Mammogram — left MLO. 48 y/o patient.
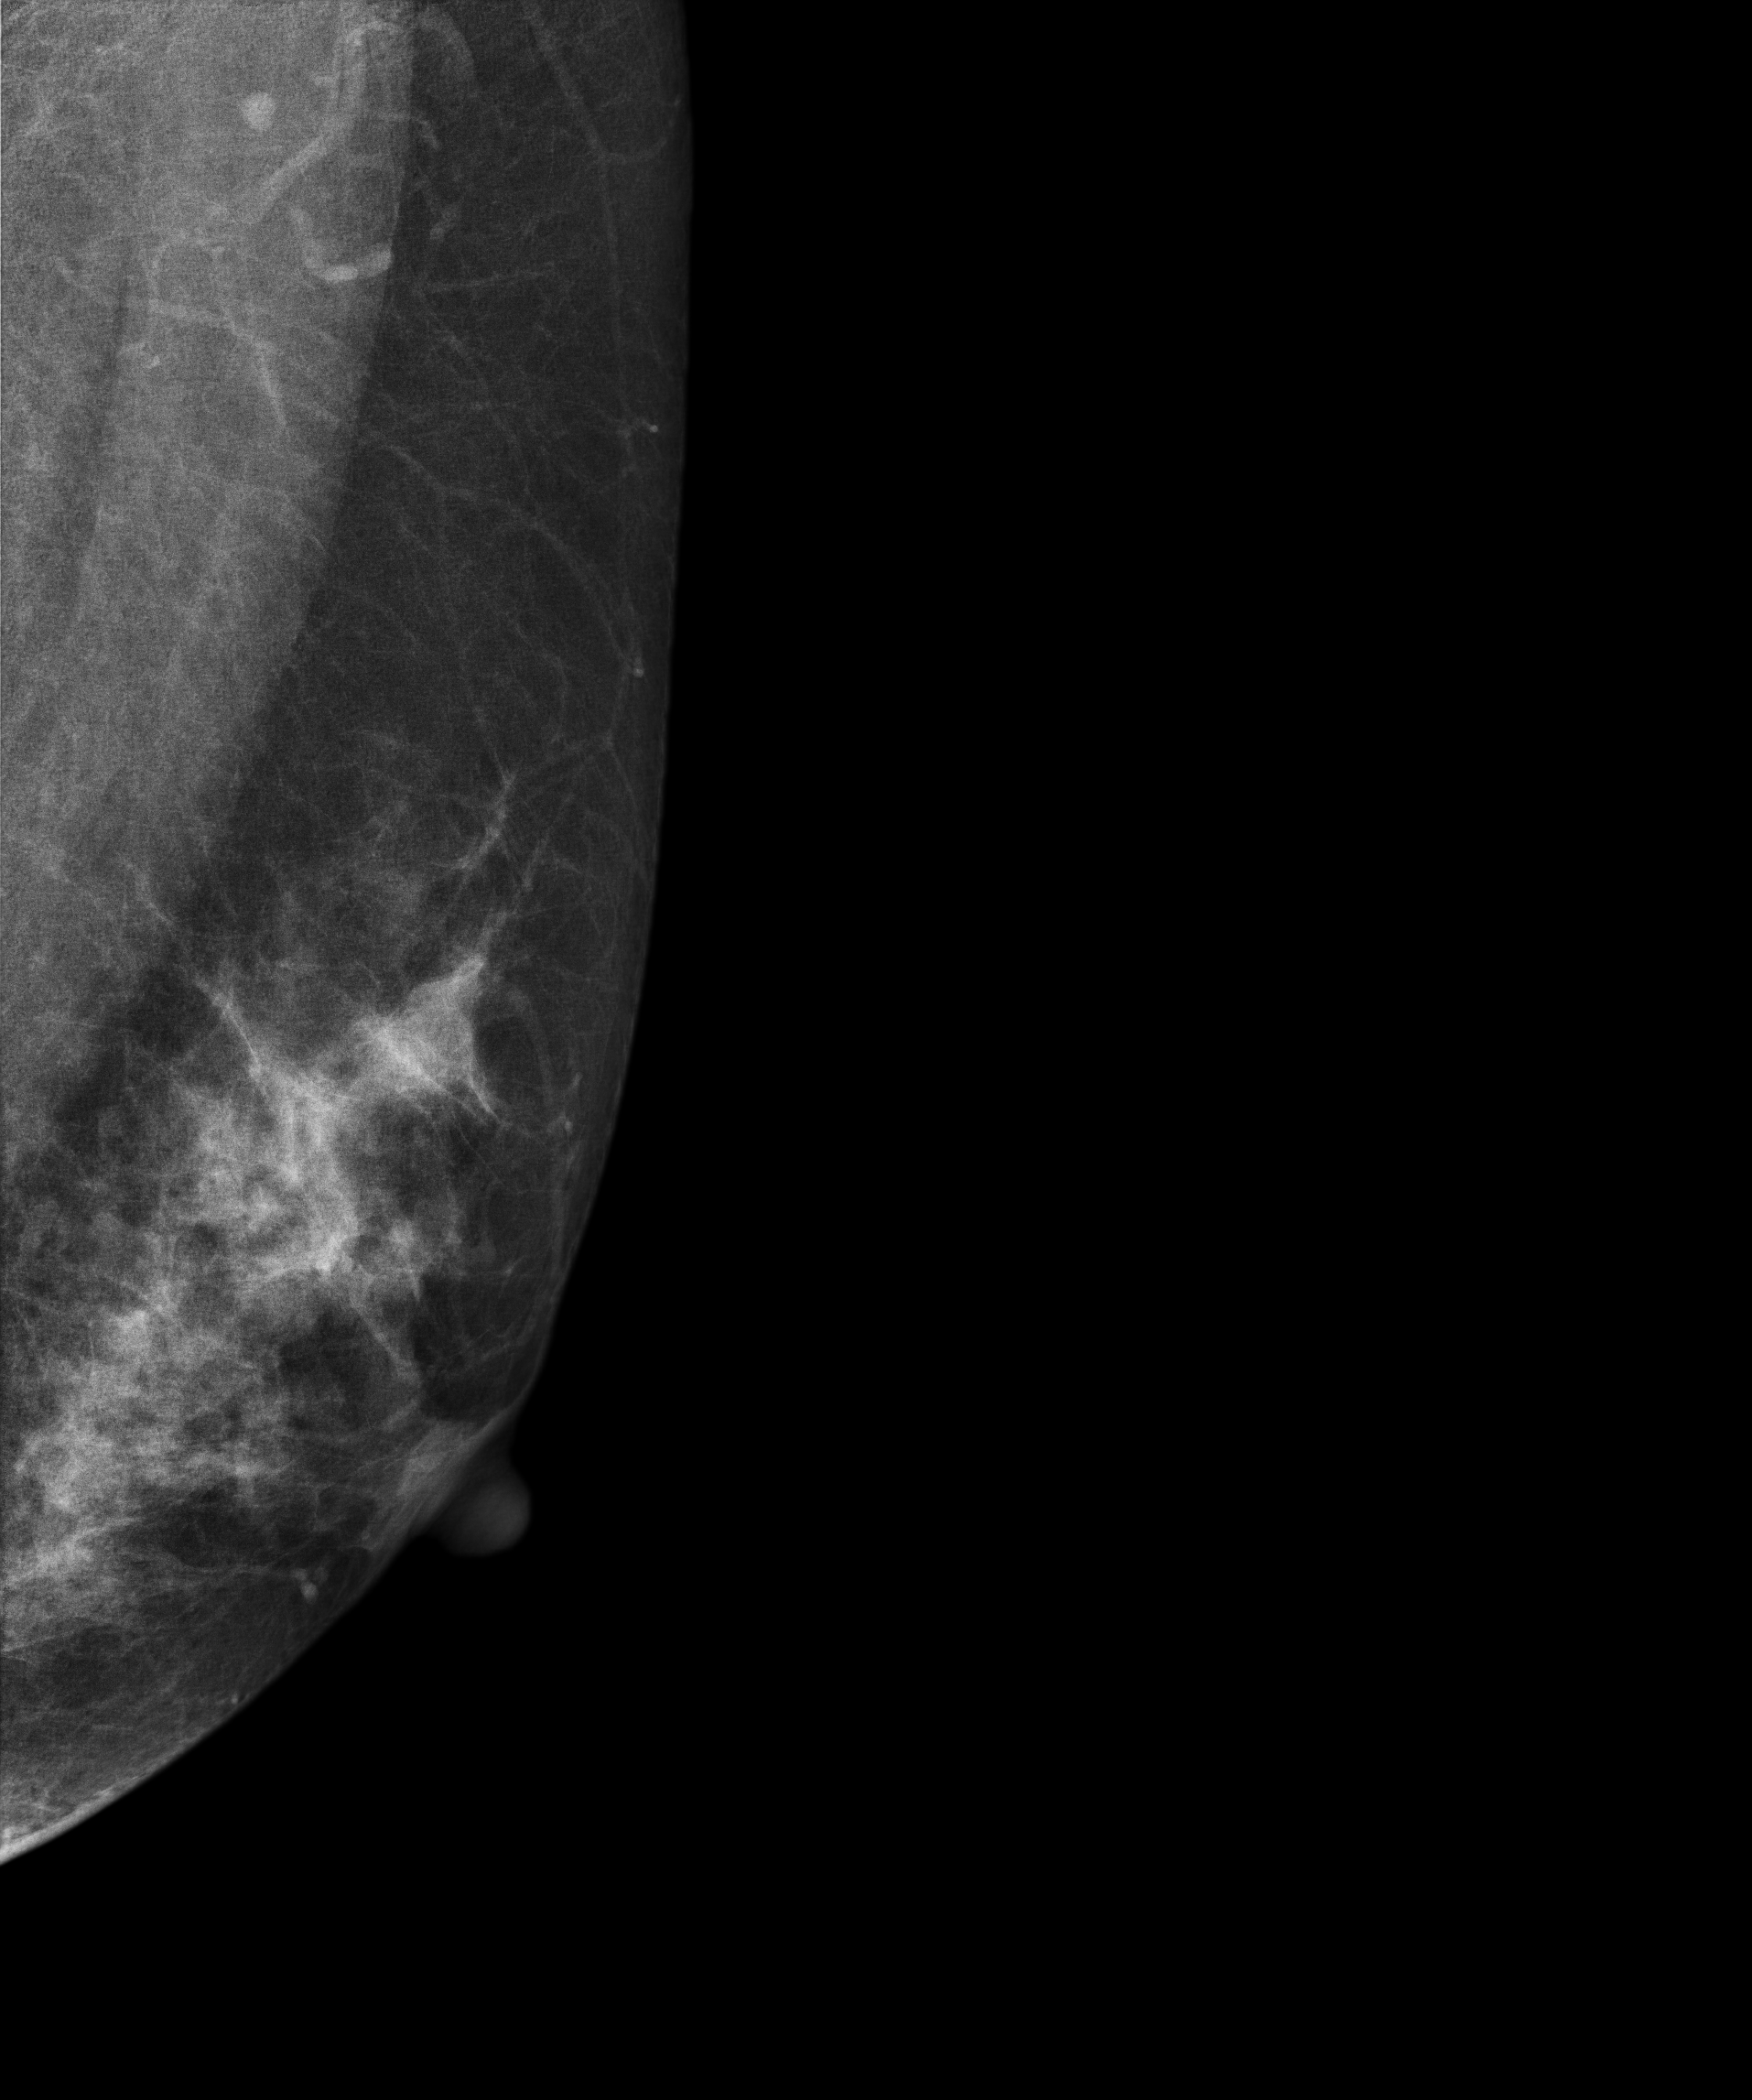
Contralateral breast — no documented abnormality on this side.